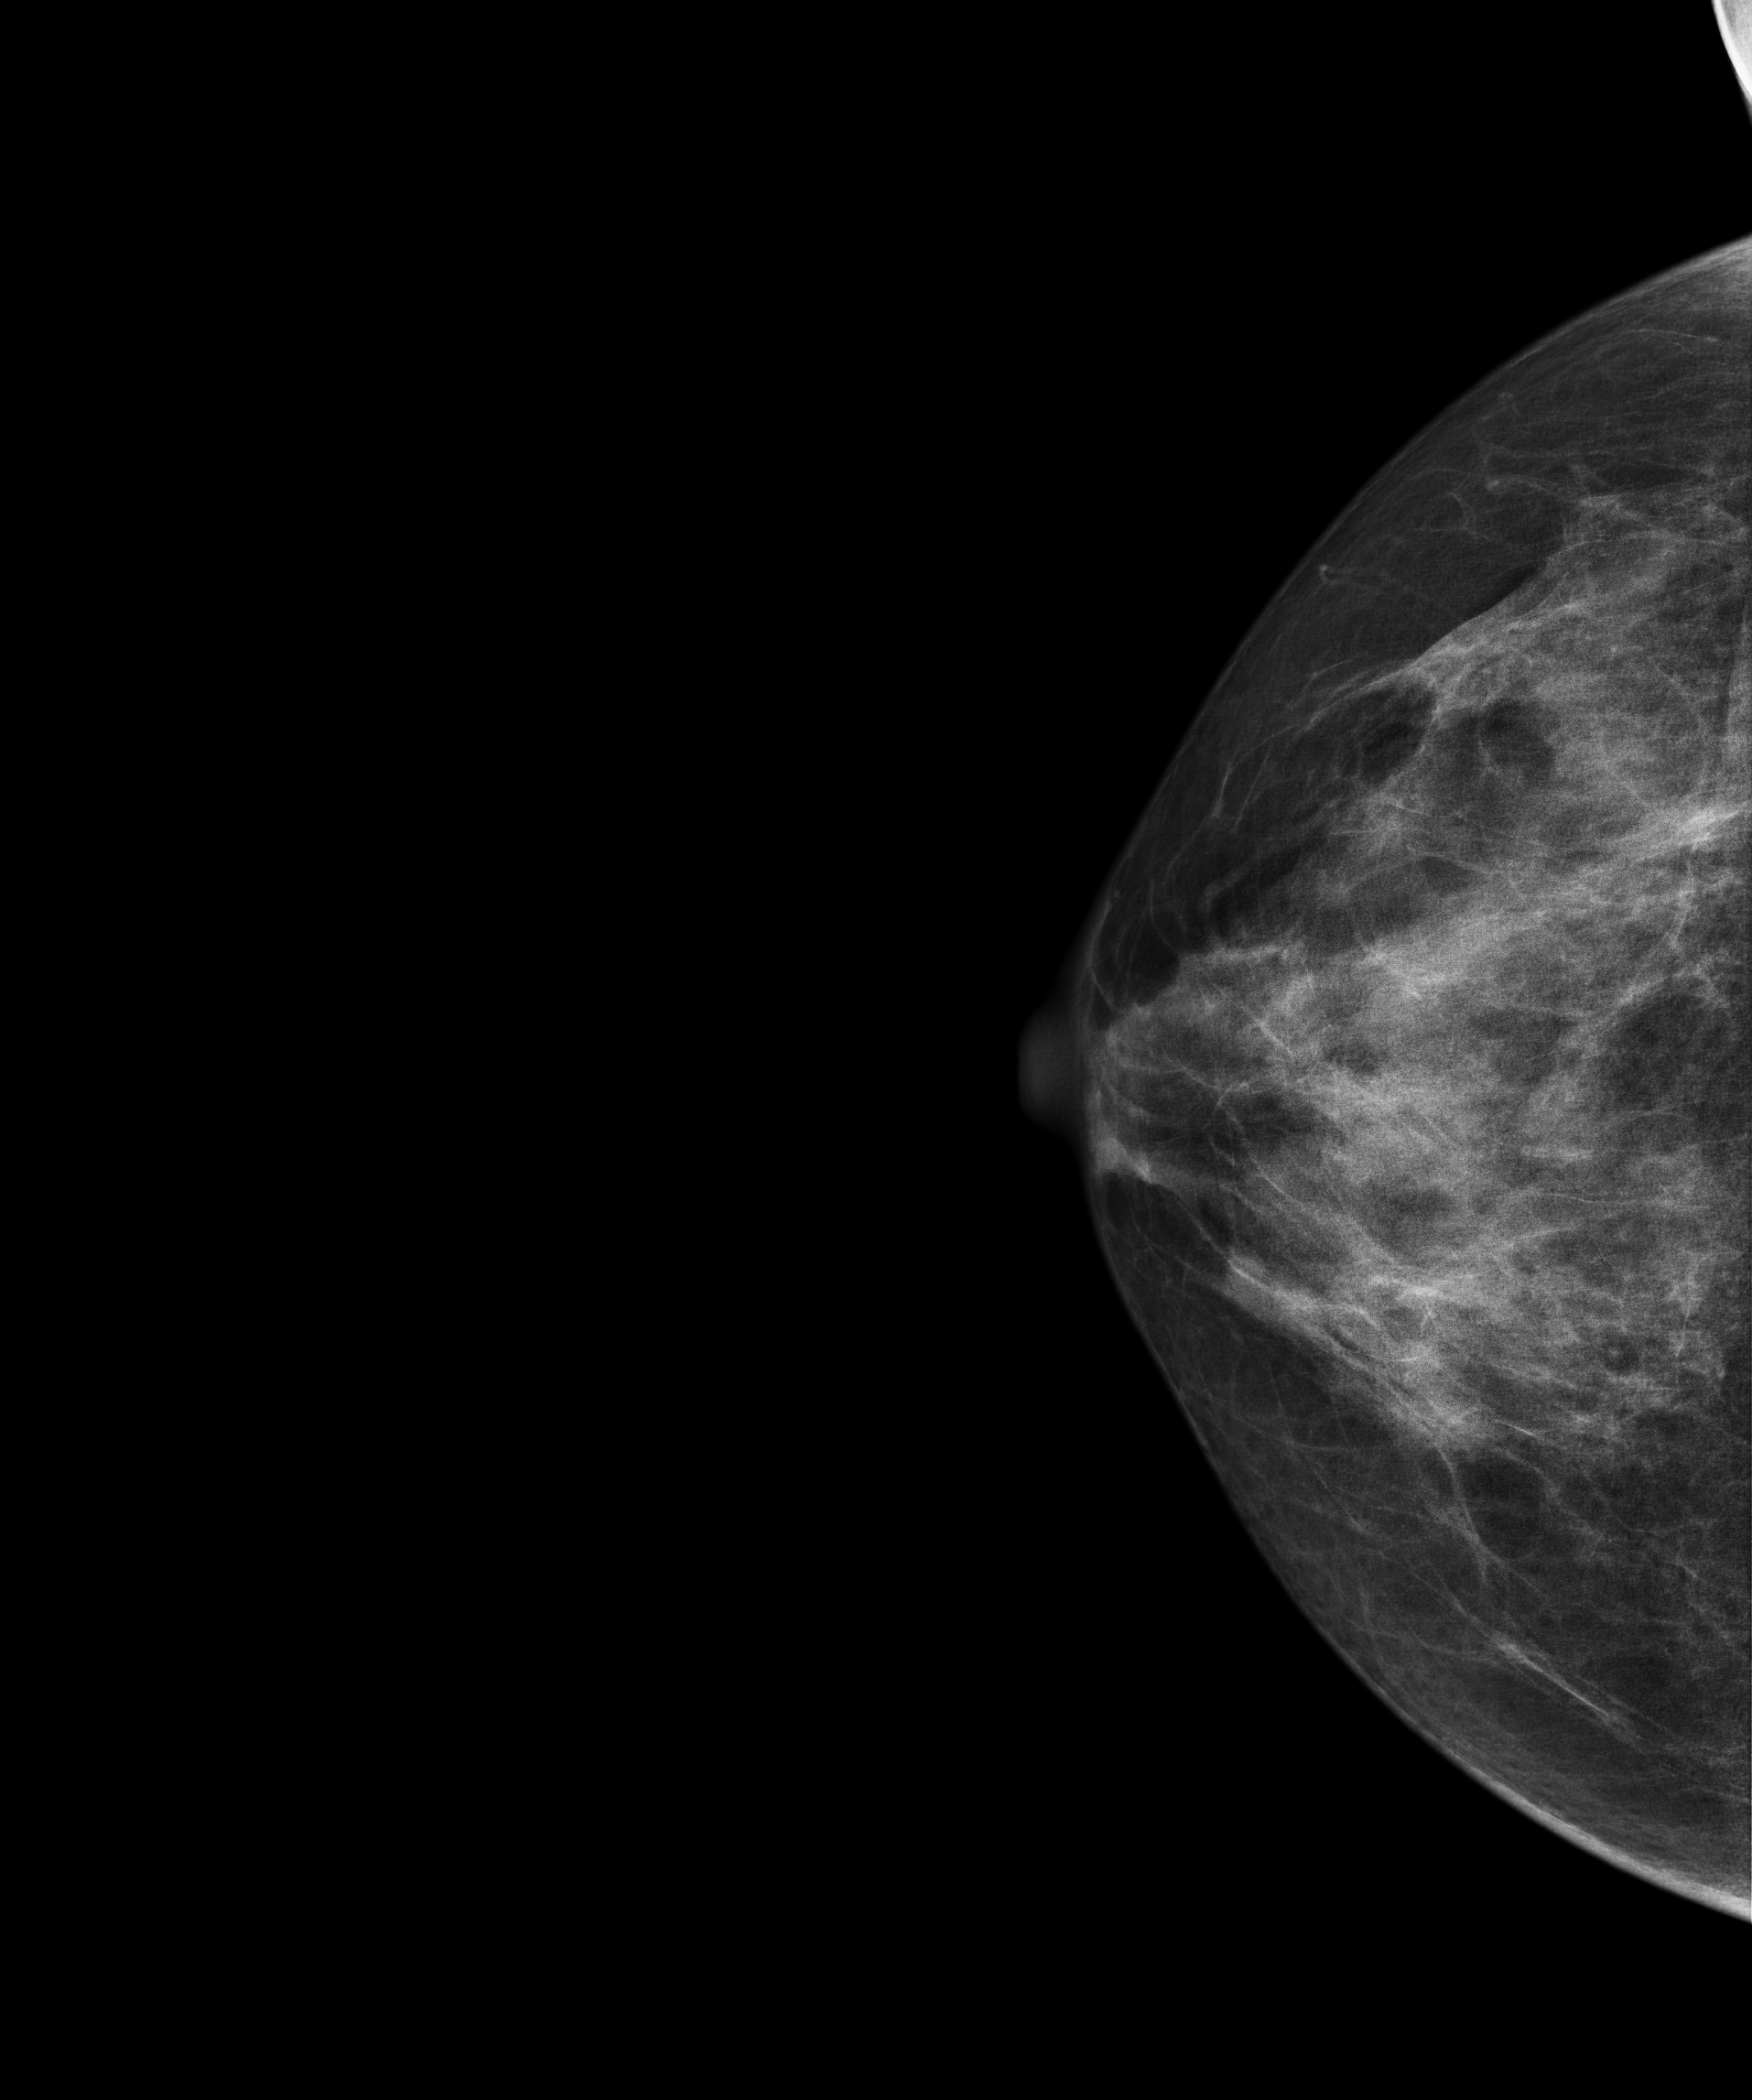
Mammogram, right breast, cranio-caudal view. 50 y/o patient.
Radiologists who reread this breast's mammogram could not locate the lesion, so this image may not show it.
This breast has a mass, biopsy-confirmed benign.